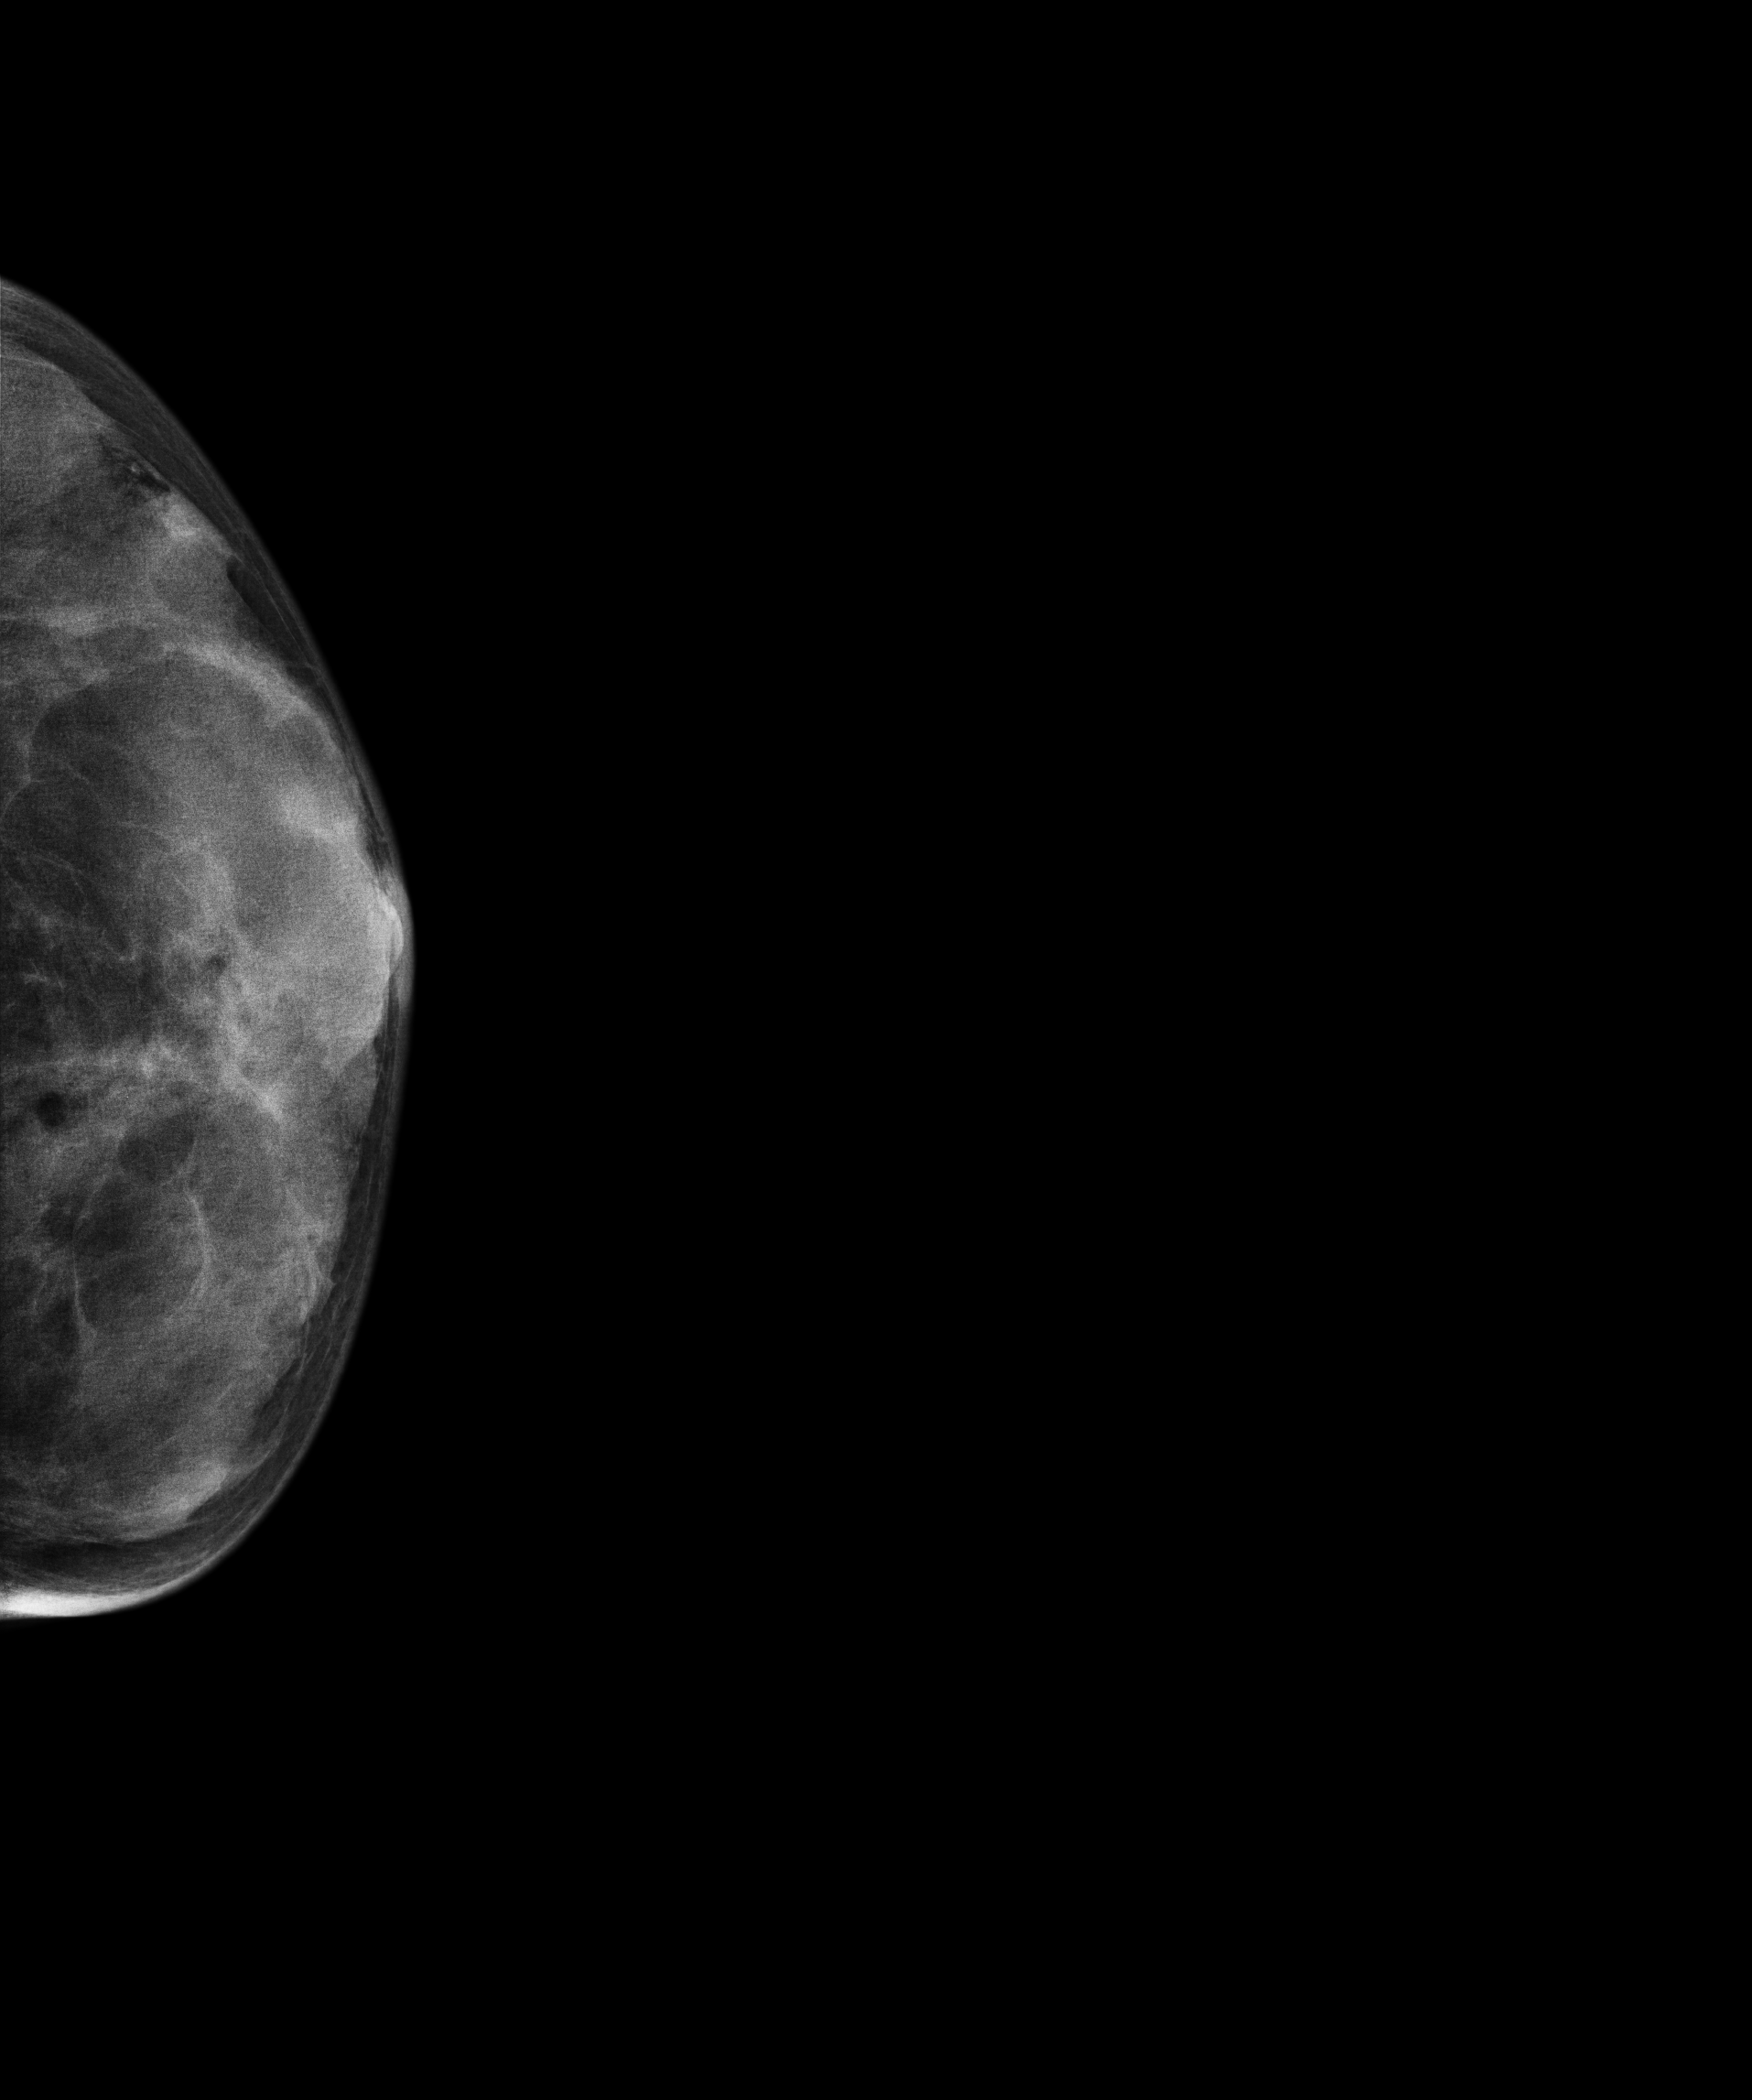
Mammogram, left breast, CC view. 45 y/o patient.
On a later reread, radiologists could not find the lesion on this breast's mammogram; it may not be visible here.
This breast has a mass, pathology-confirmed benign.